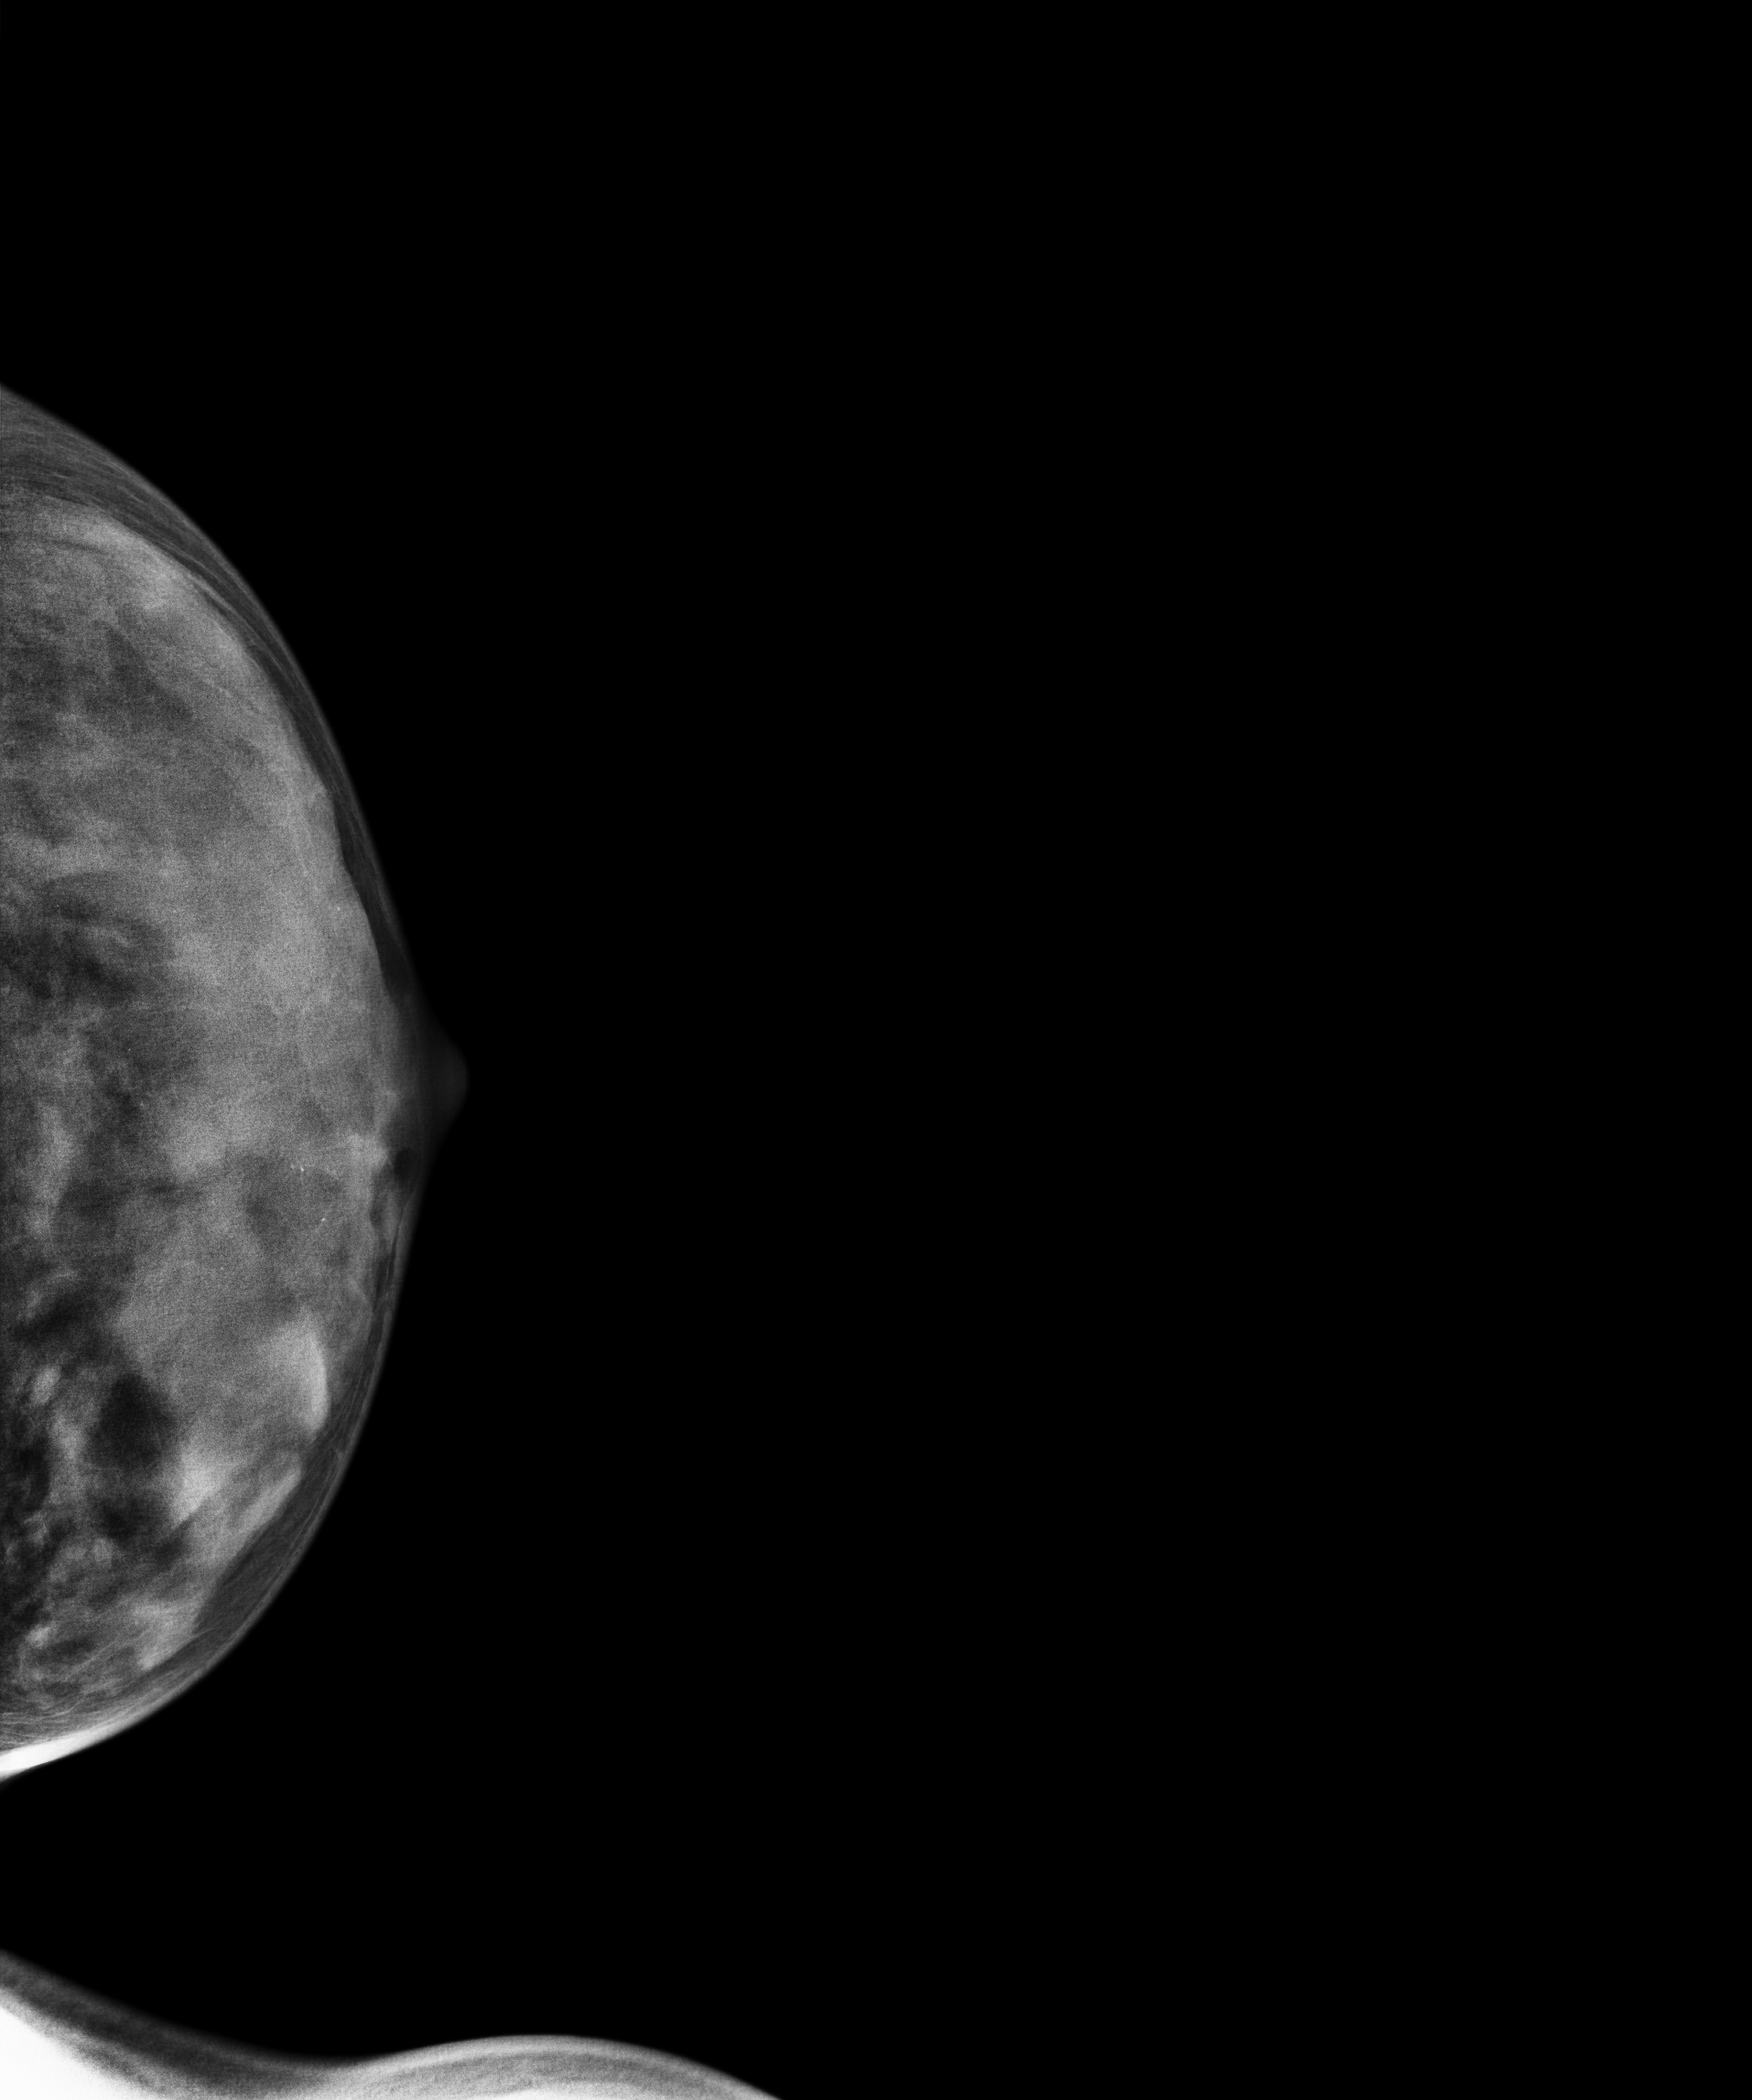
Left-breast mammogram, cranio-caudal. 28 y/o patient.
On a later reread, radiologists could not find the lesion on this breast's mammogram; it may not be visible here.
This breast has a mass, biopsy-confirmed benign.